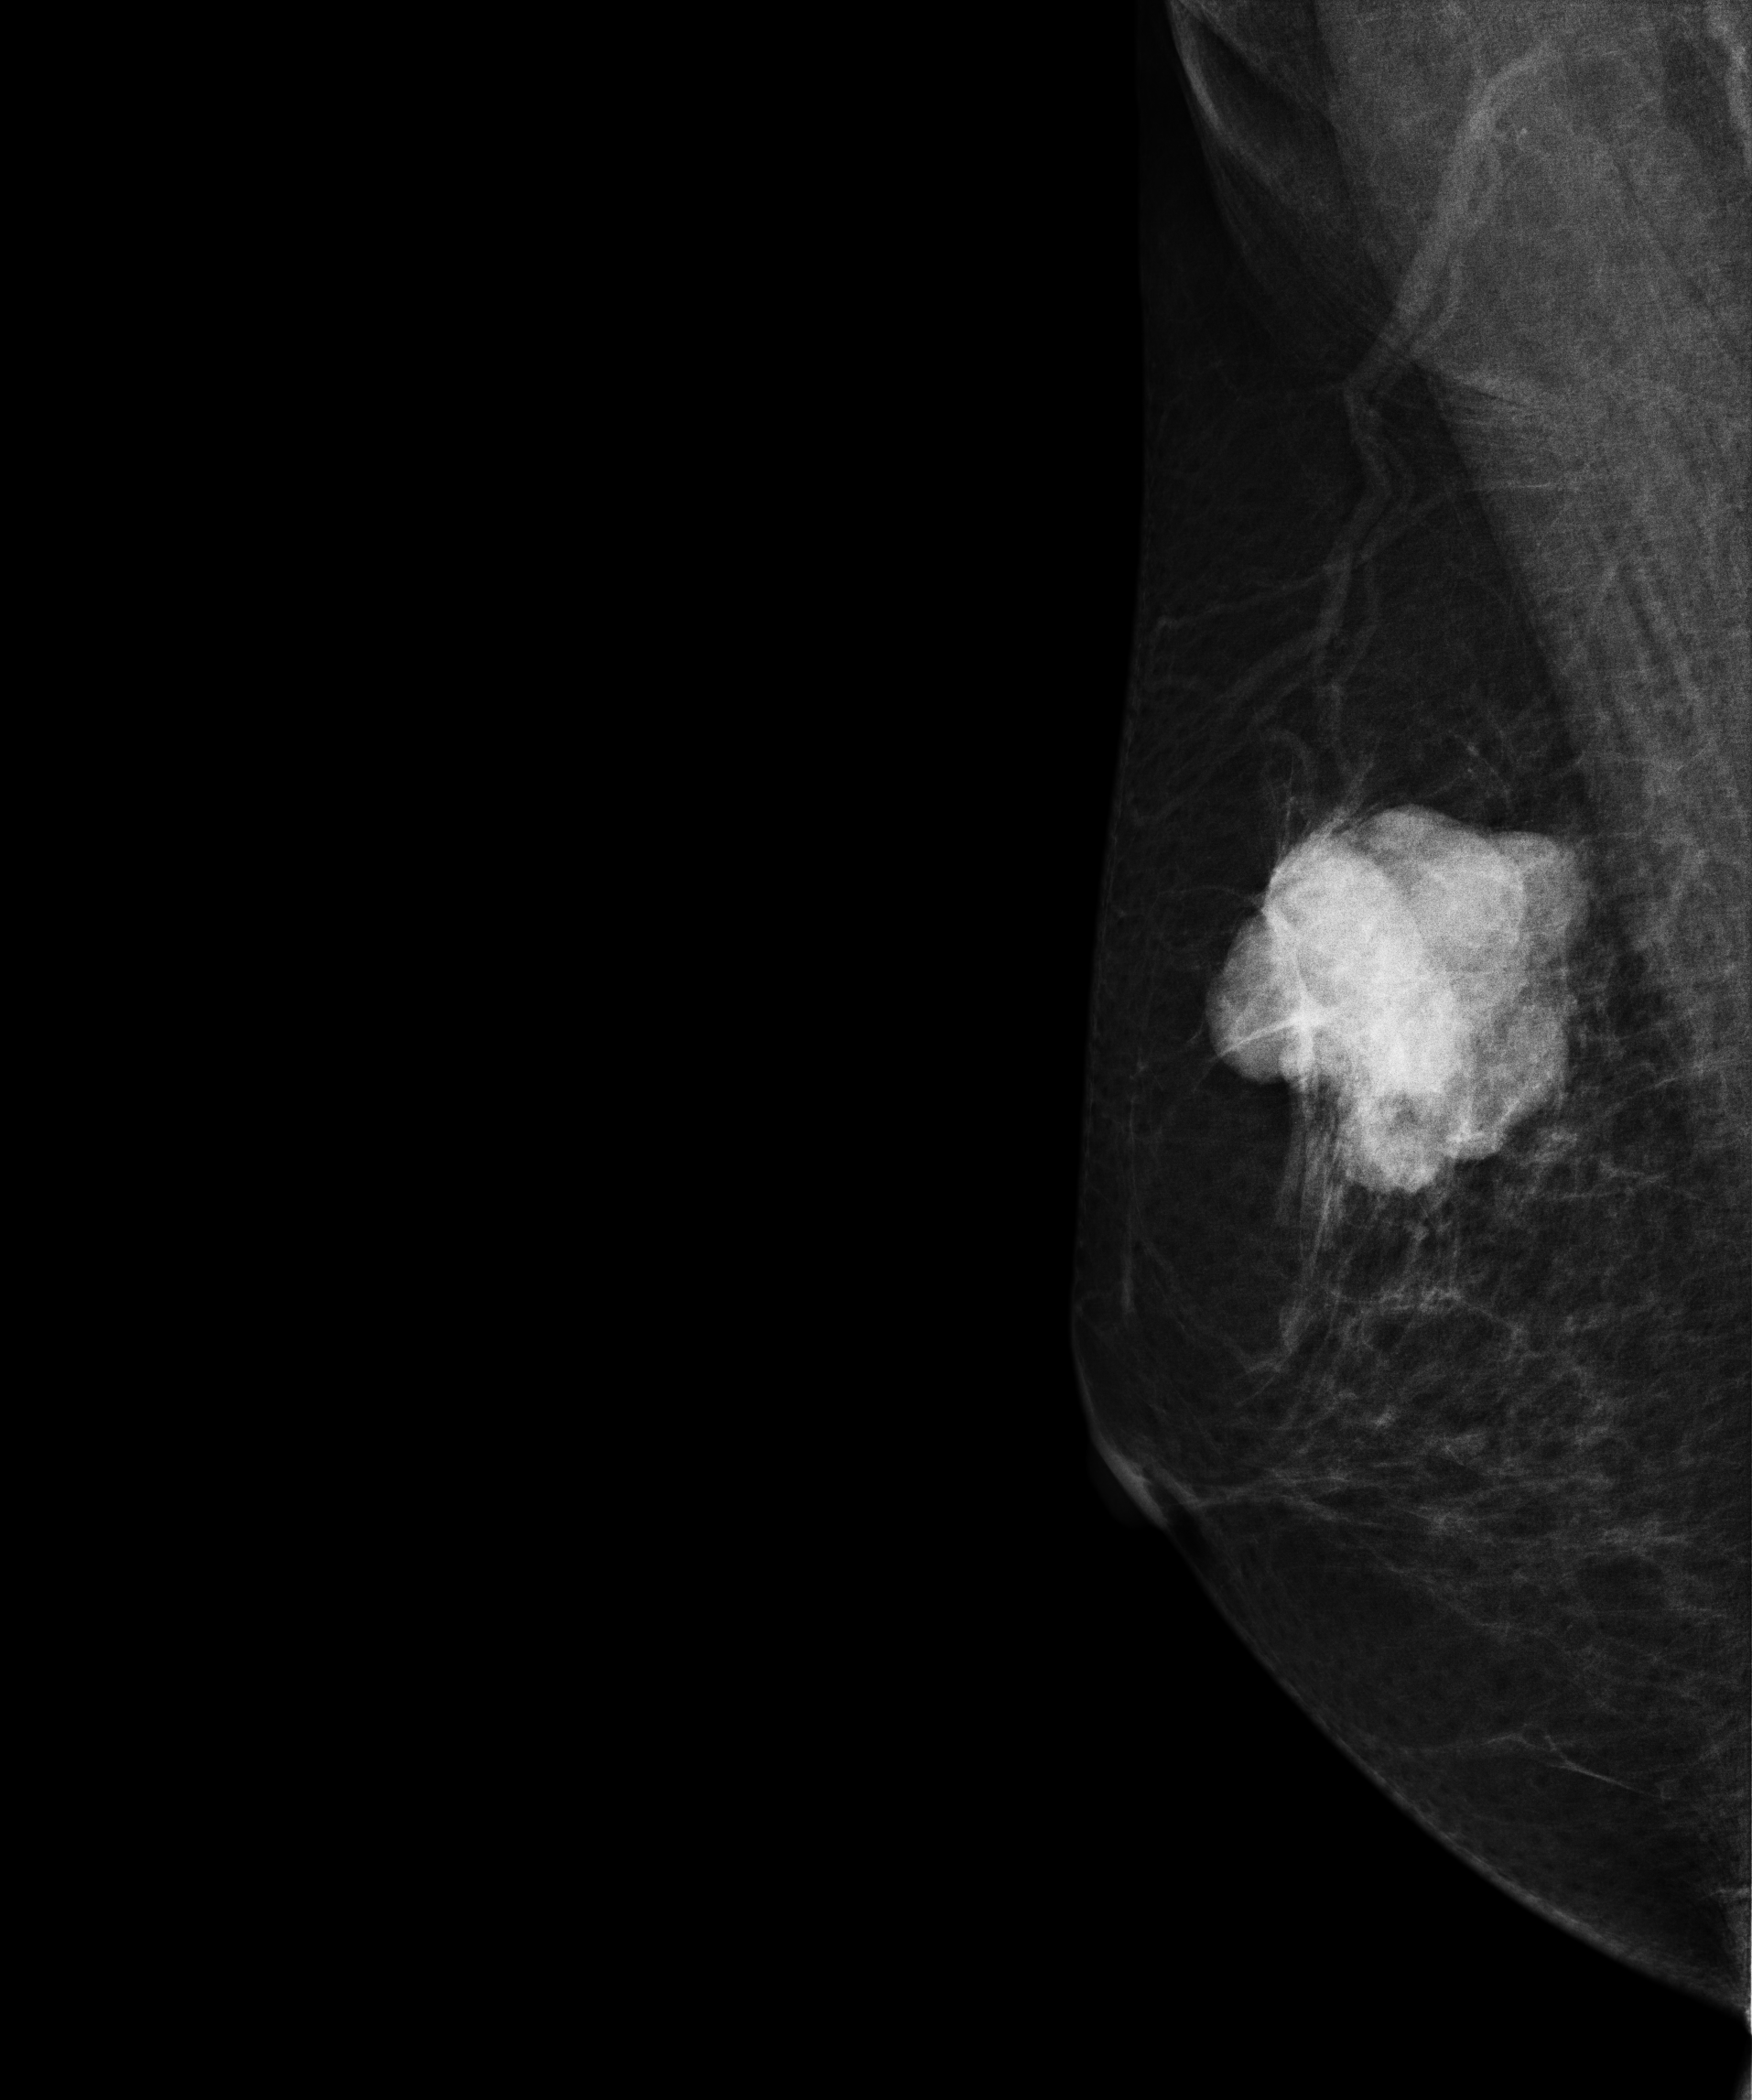
Medio-lateral oblique mammogram of the right breast. Patient age 72.
This breast has a mass, pathology-confirmed malignant.